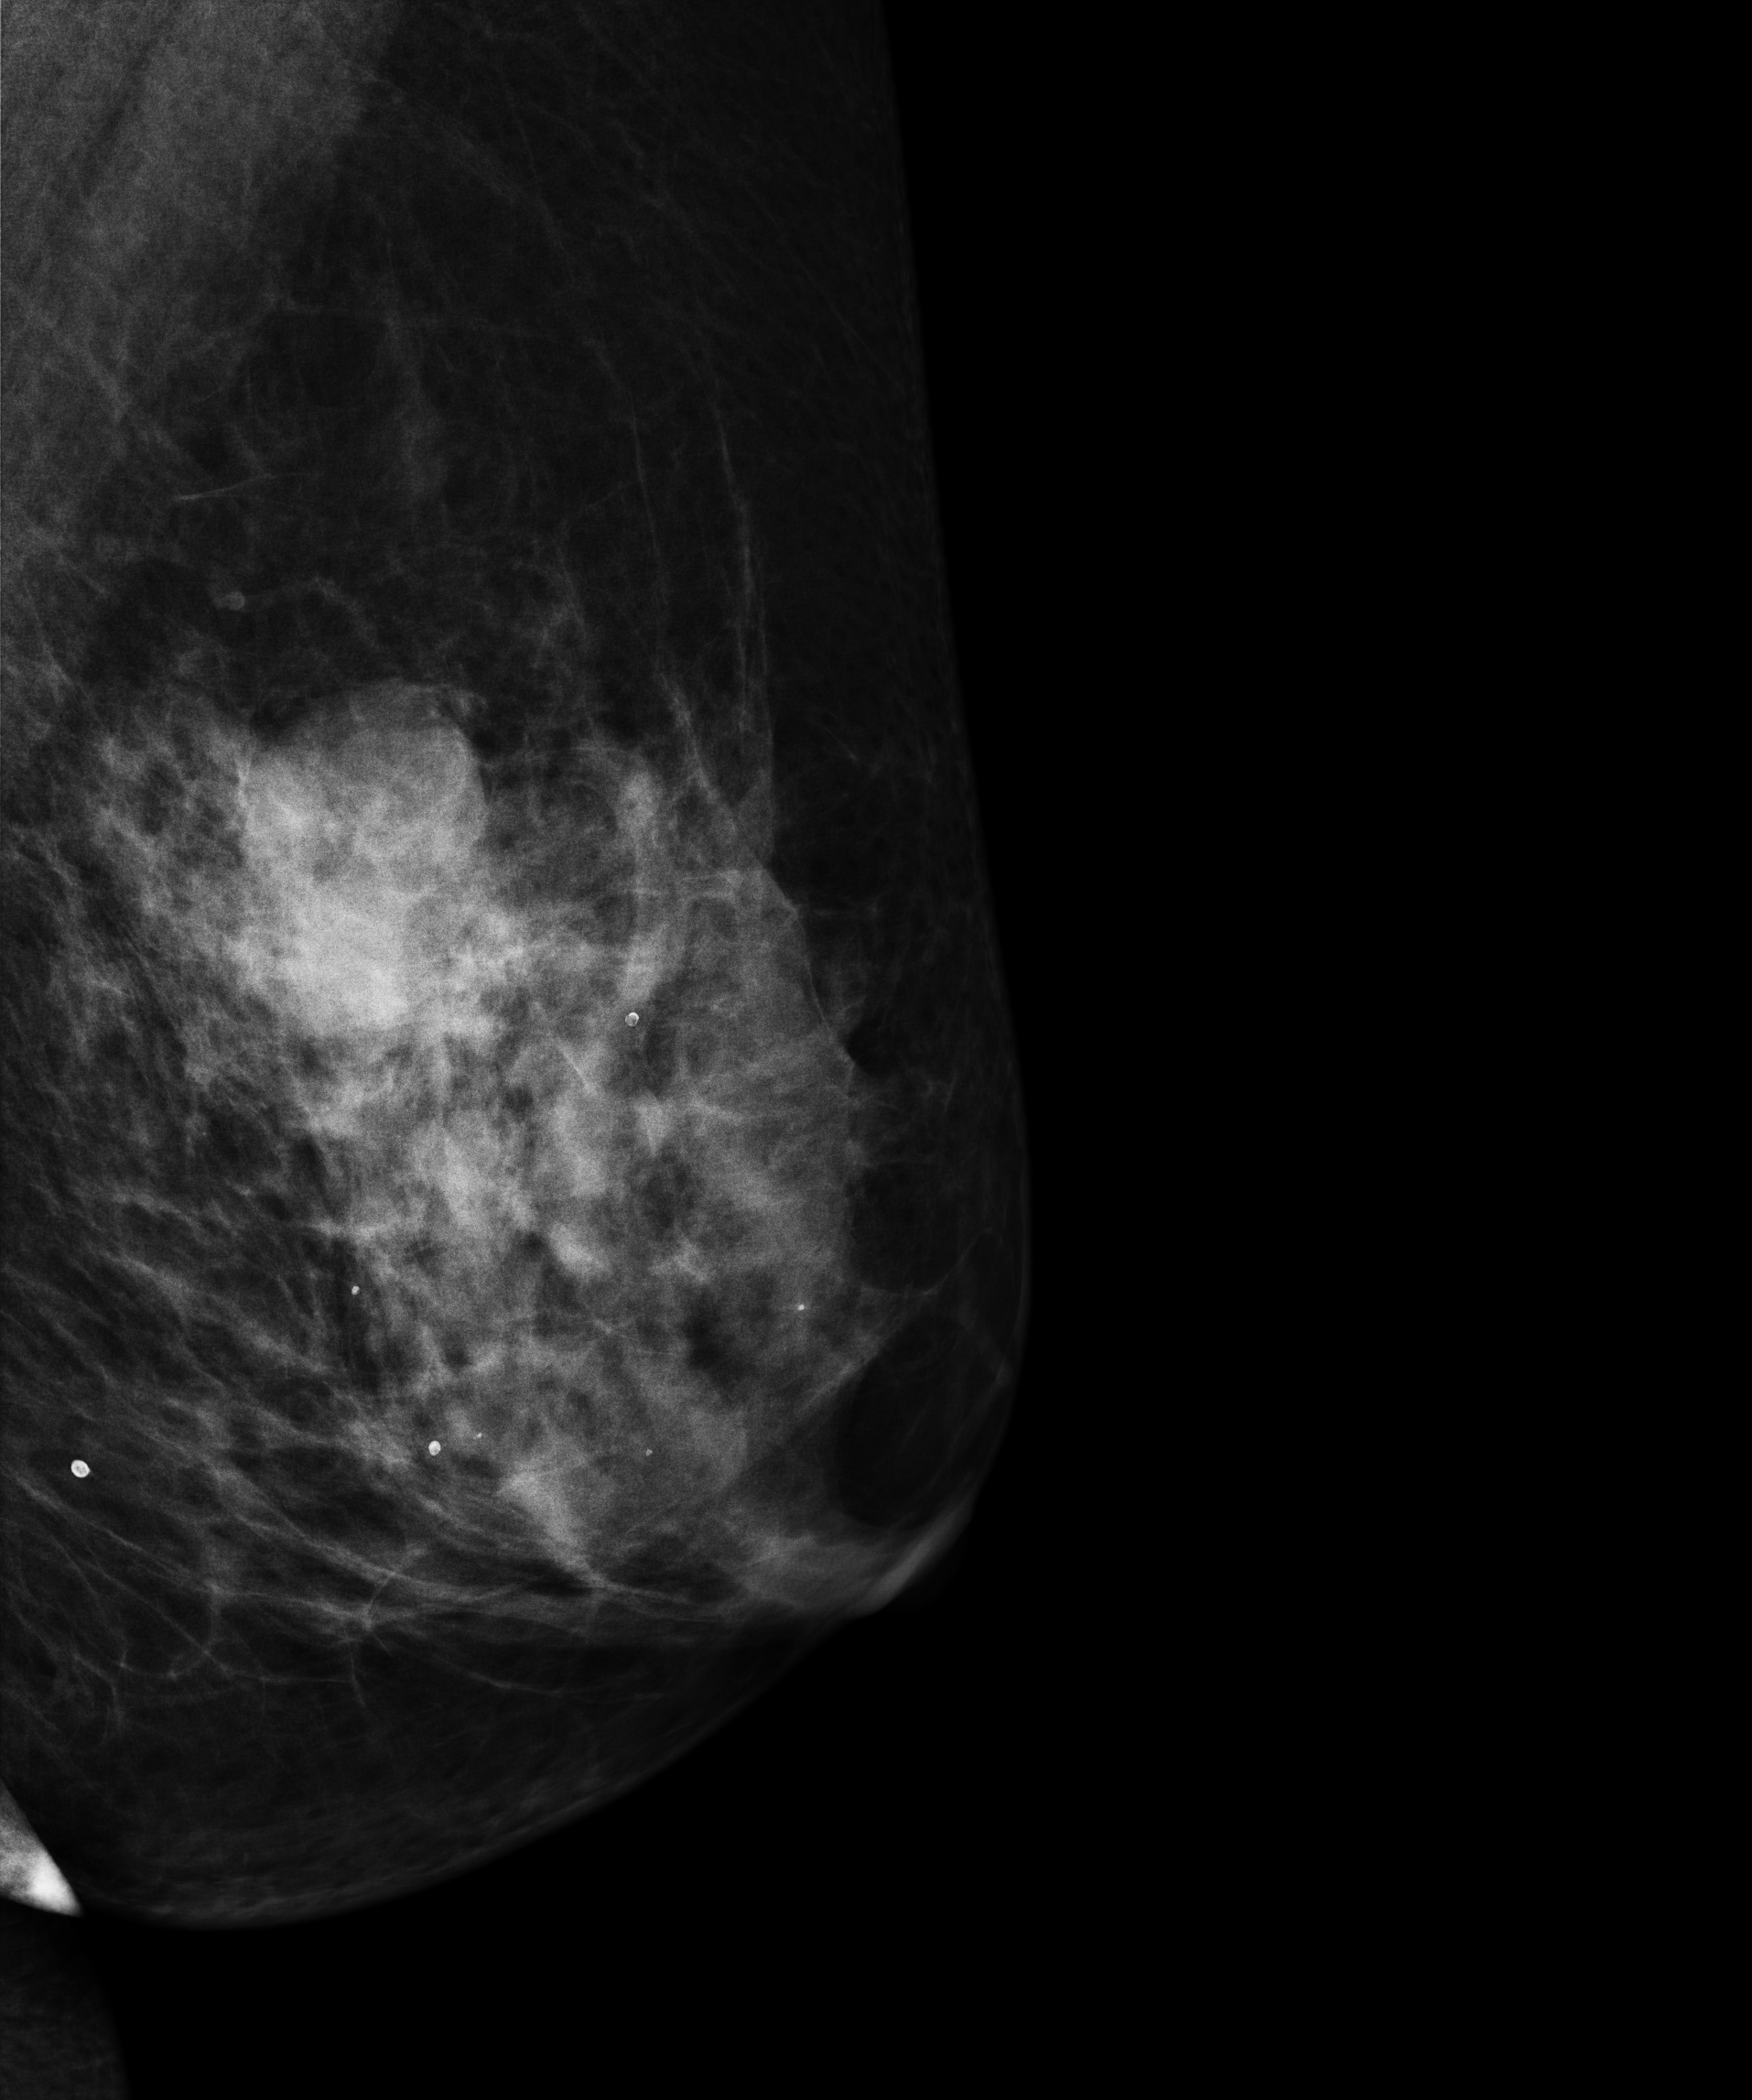
Mammogram — left medio-lateral oblique. Patient age 58.
This breast has a mass, biopsy-proven malignant. Molecular subtype: luminal A.